Mammogram, right breast, medio-lateral oblique view. 57 y/o patient.
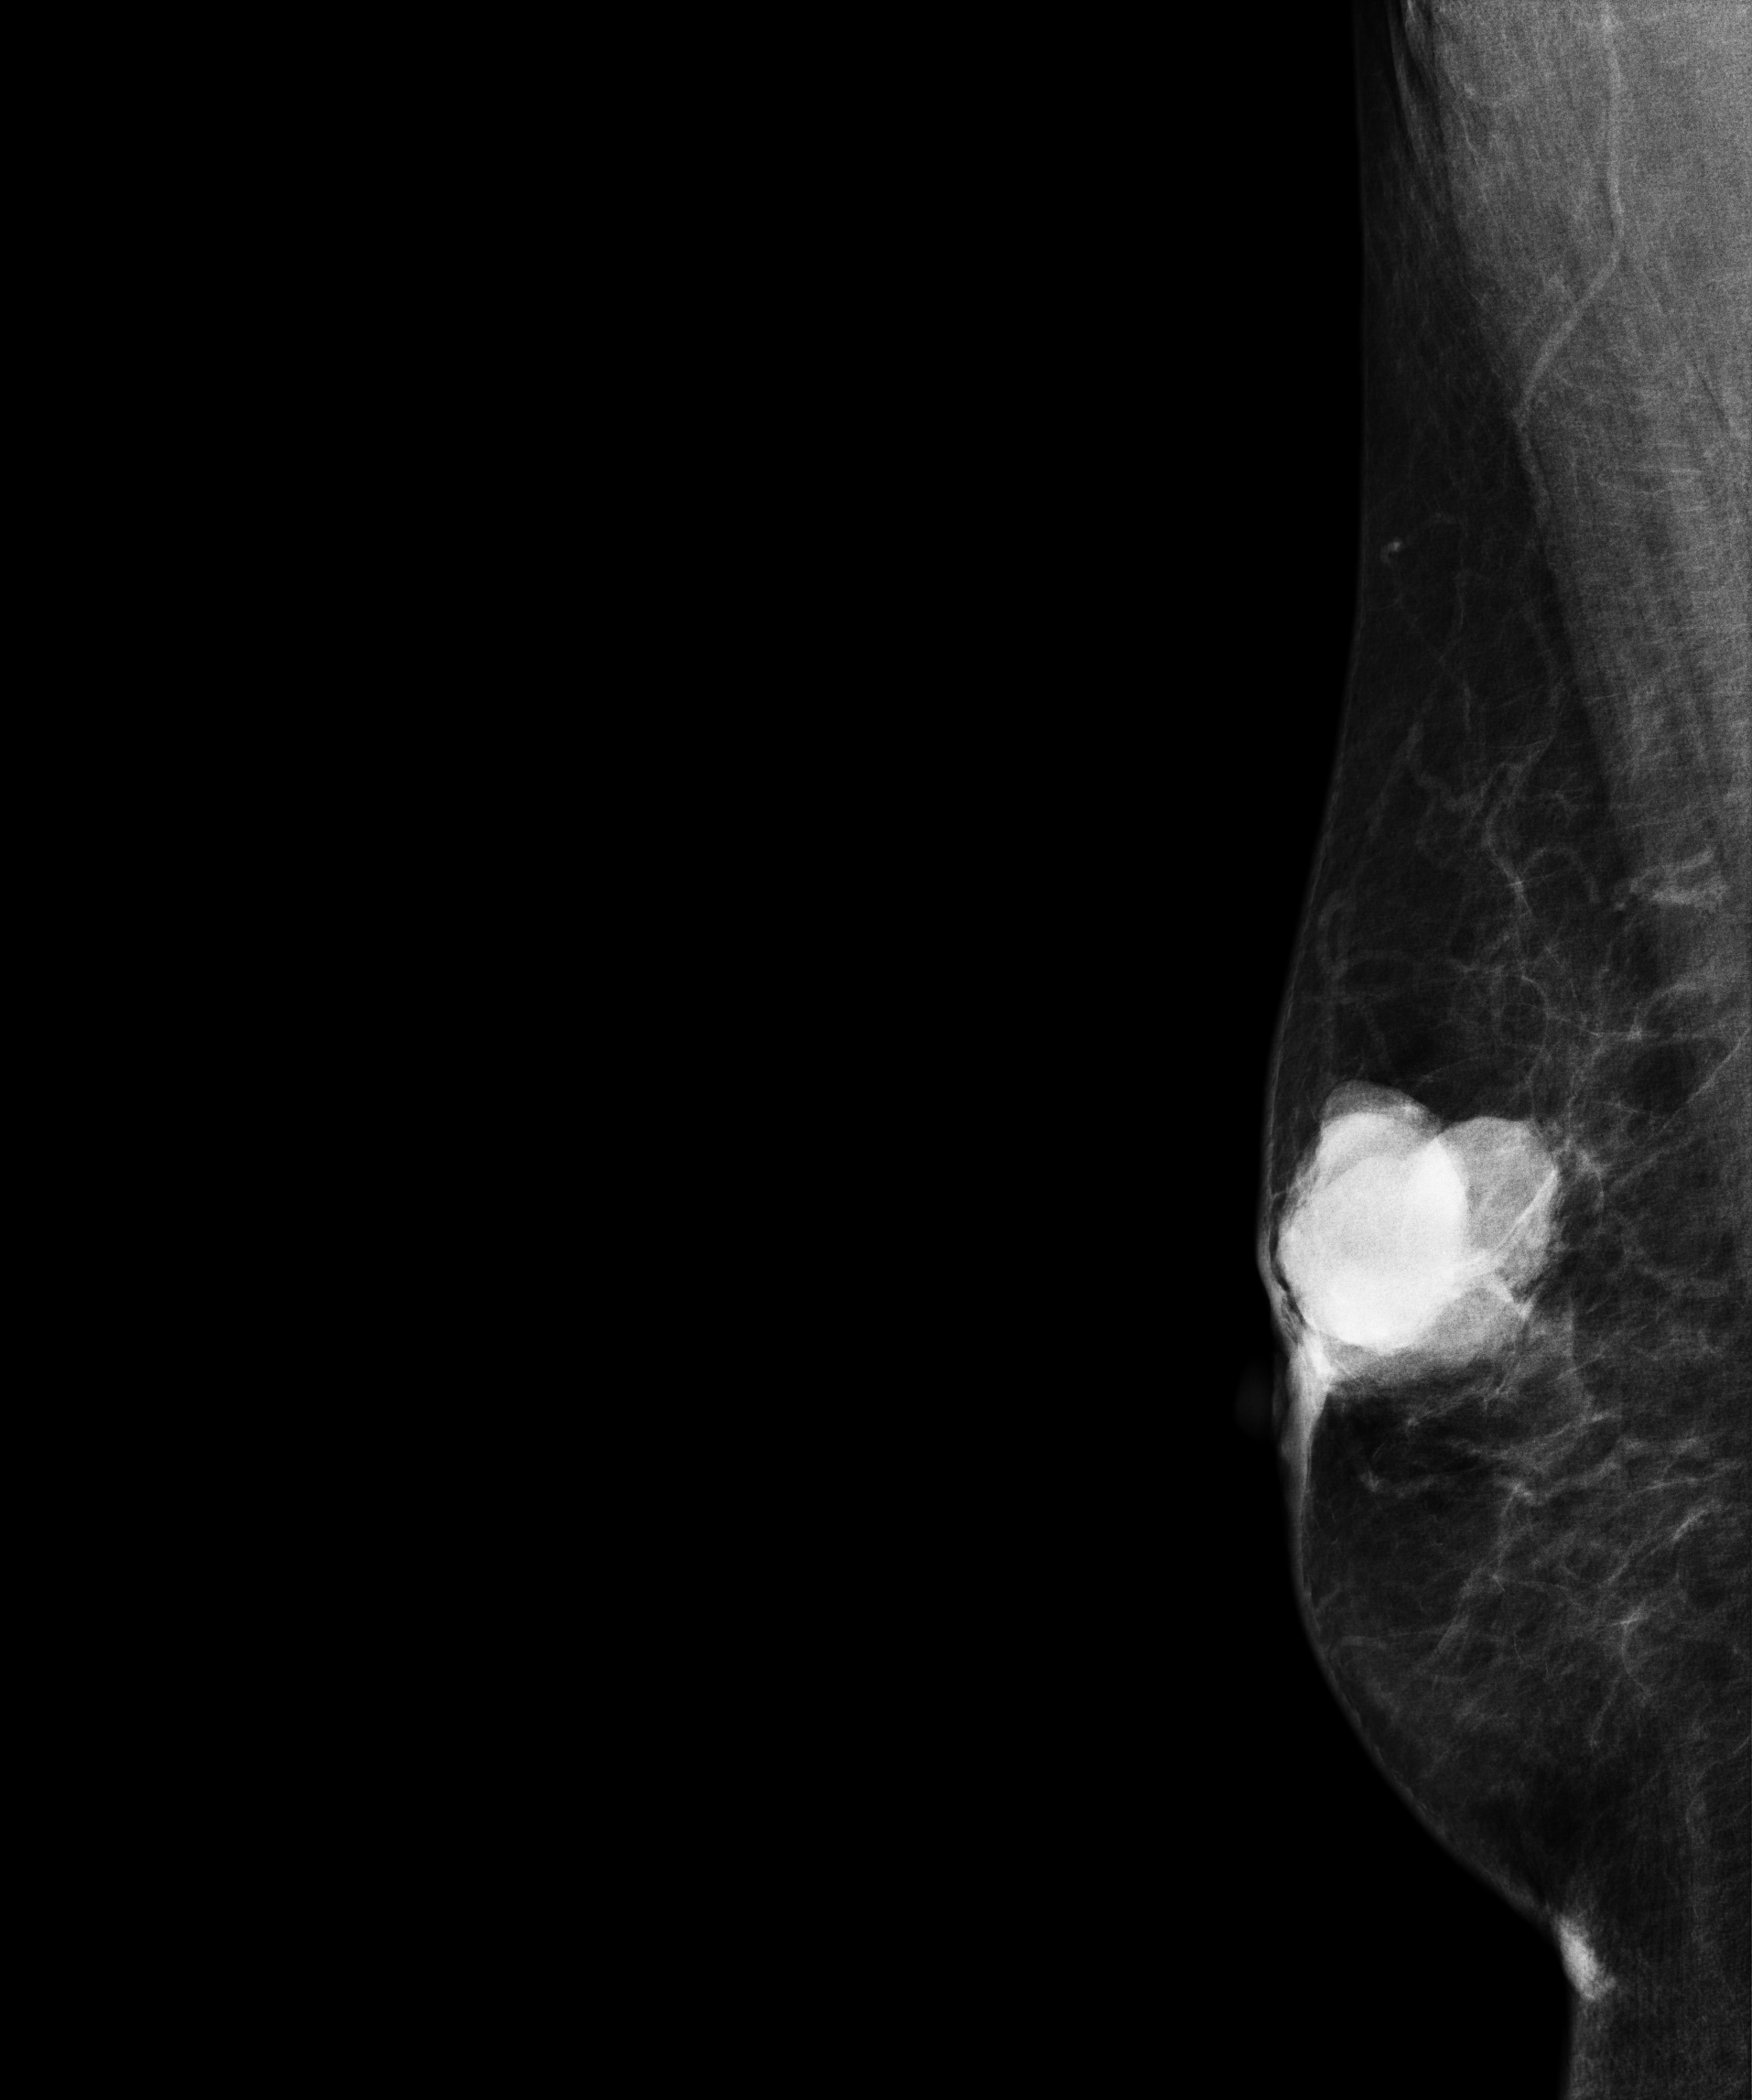
This breast has a mass, biopsy-confirmed malignant.